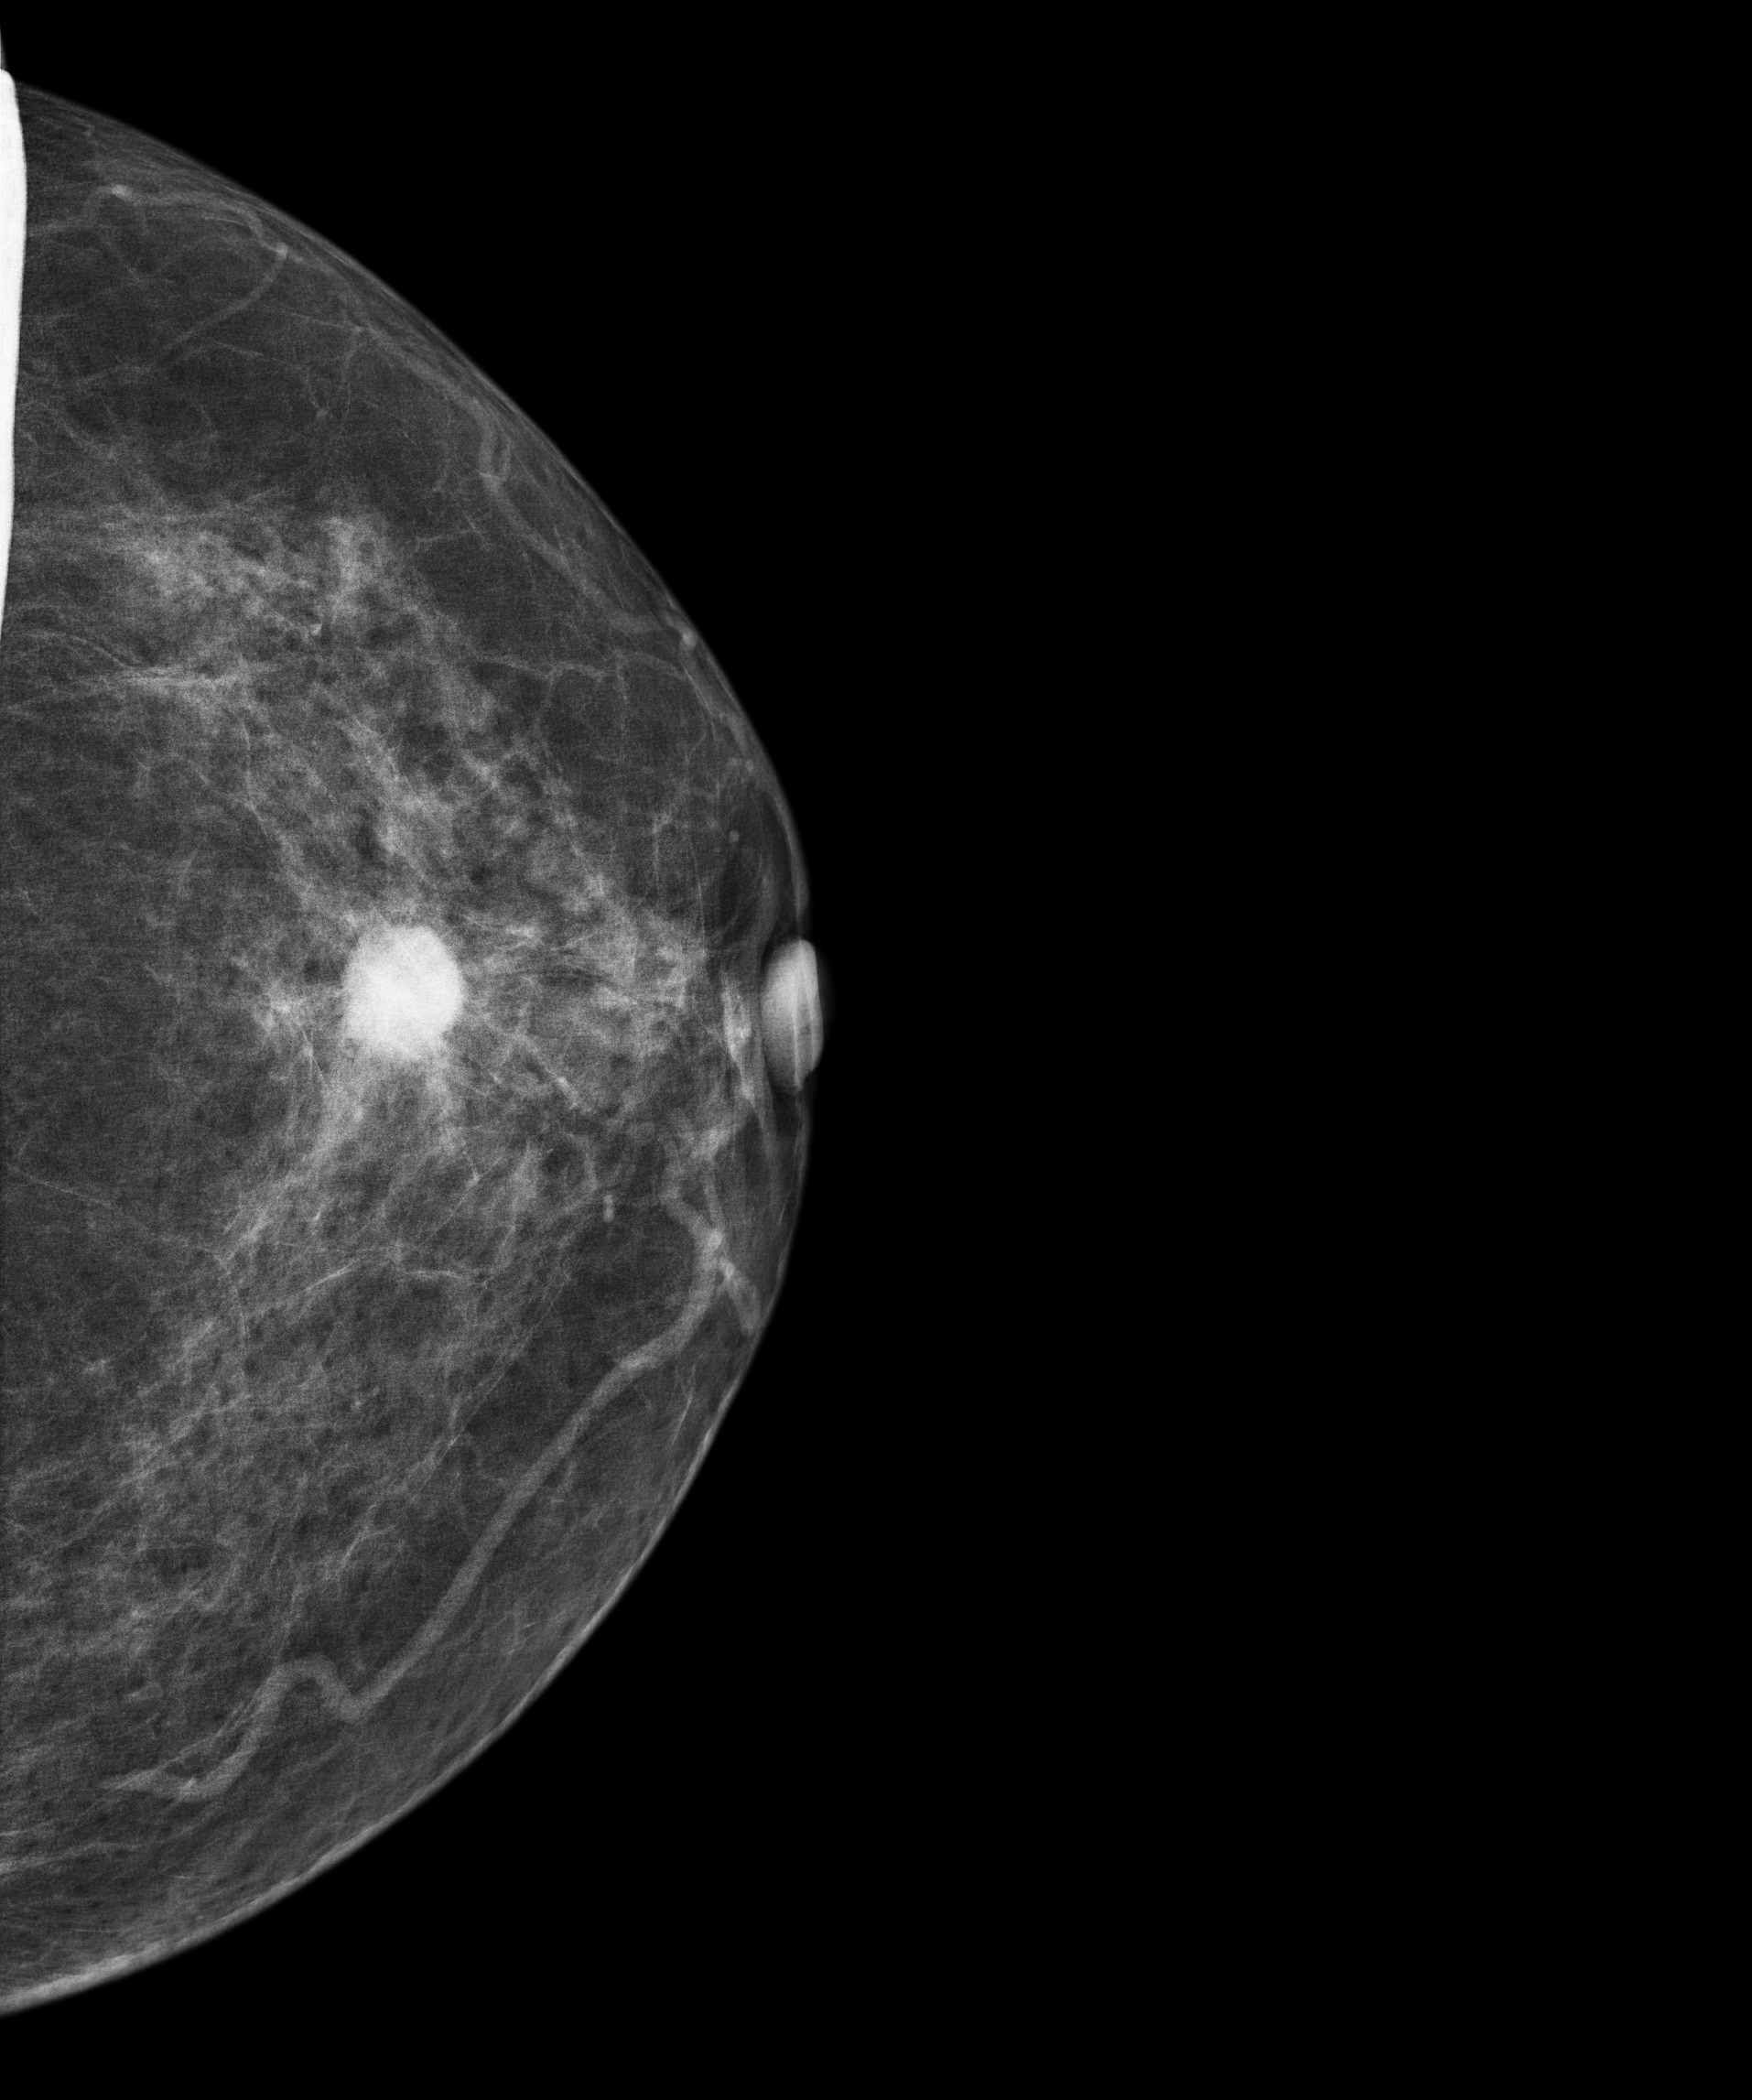
Mammogram — left CC. 70-year-old patient.
This breast has a mass, biopsy-confirmed malignant.